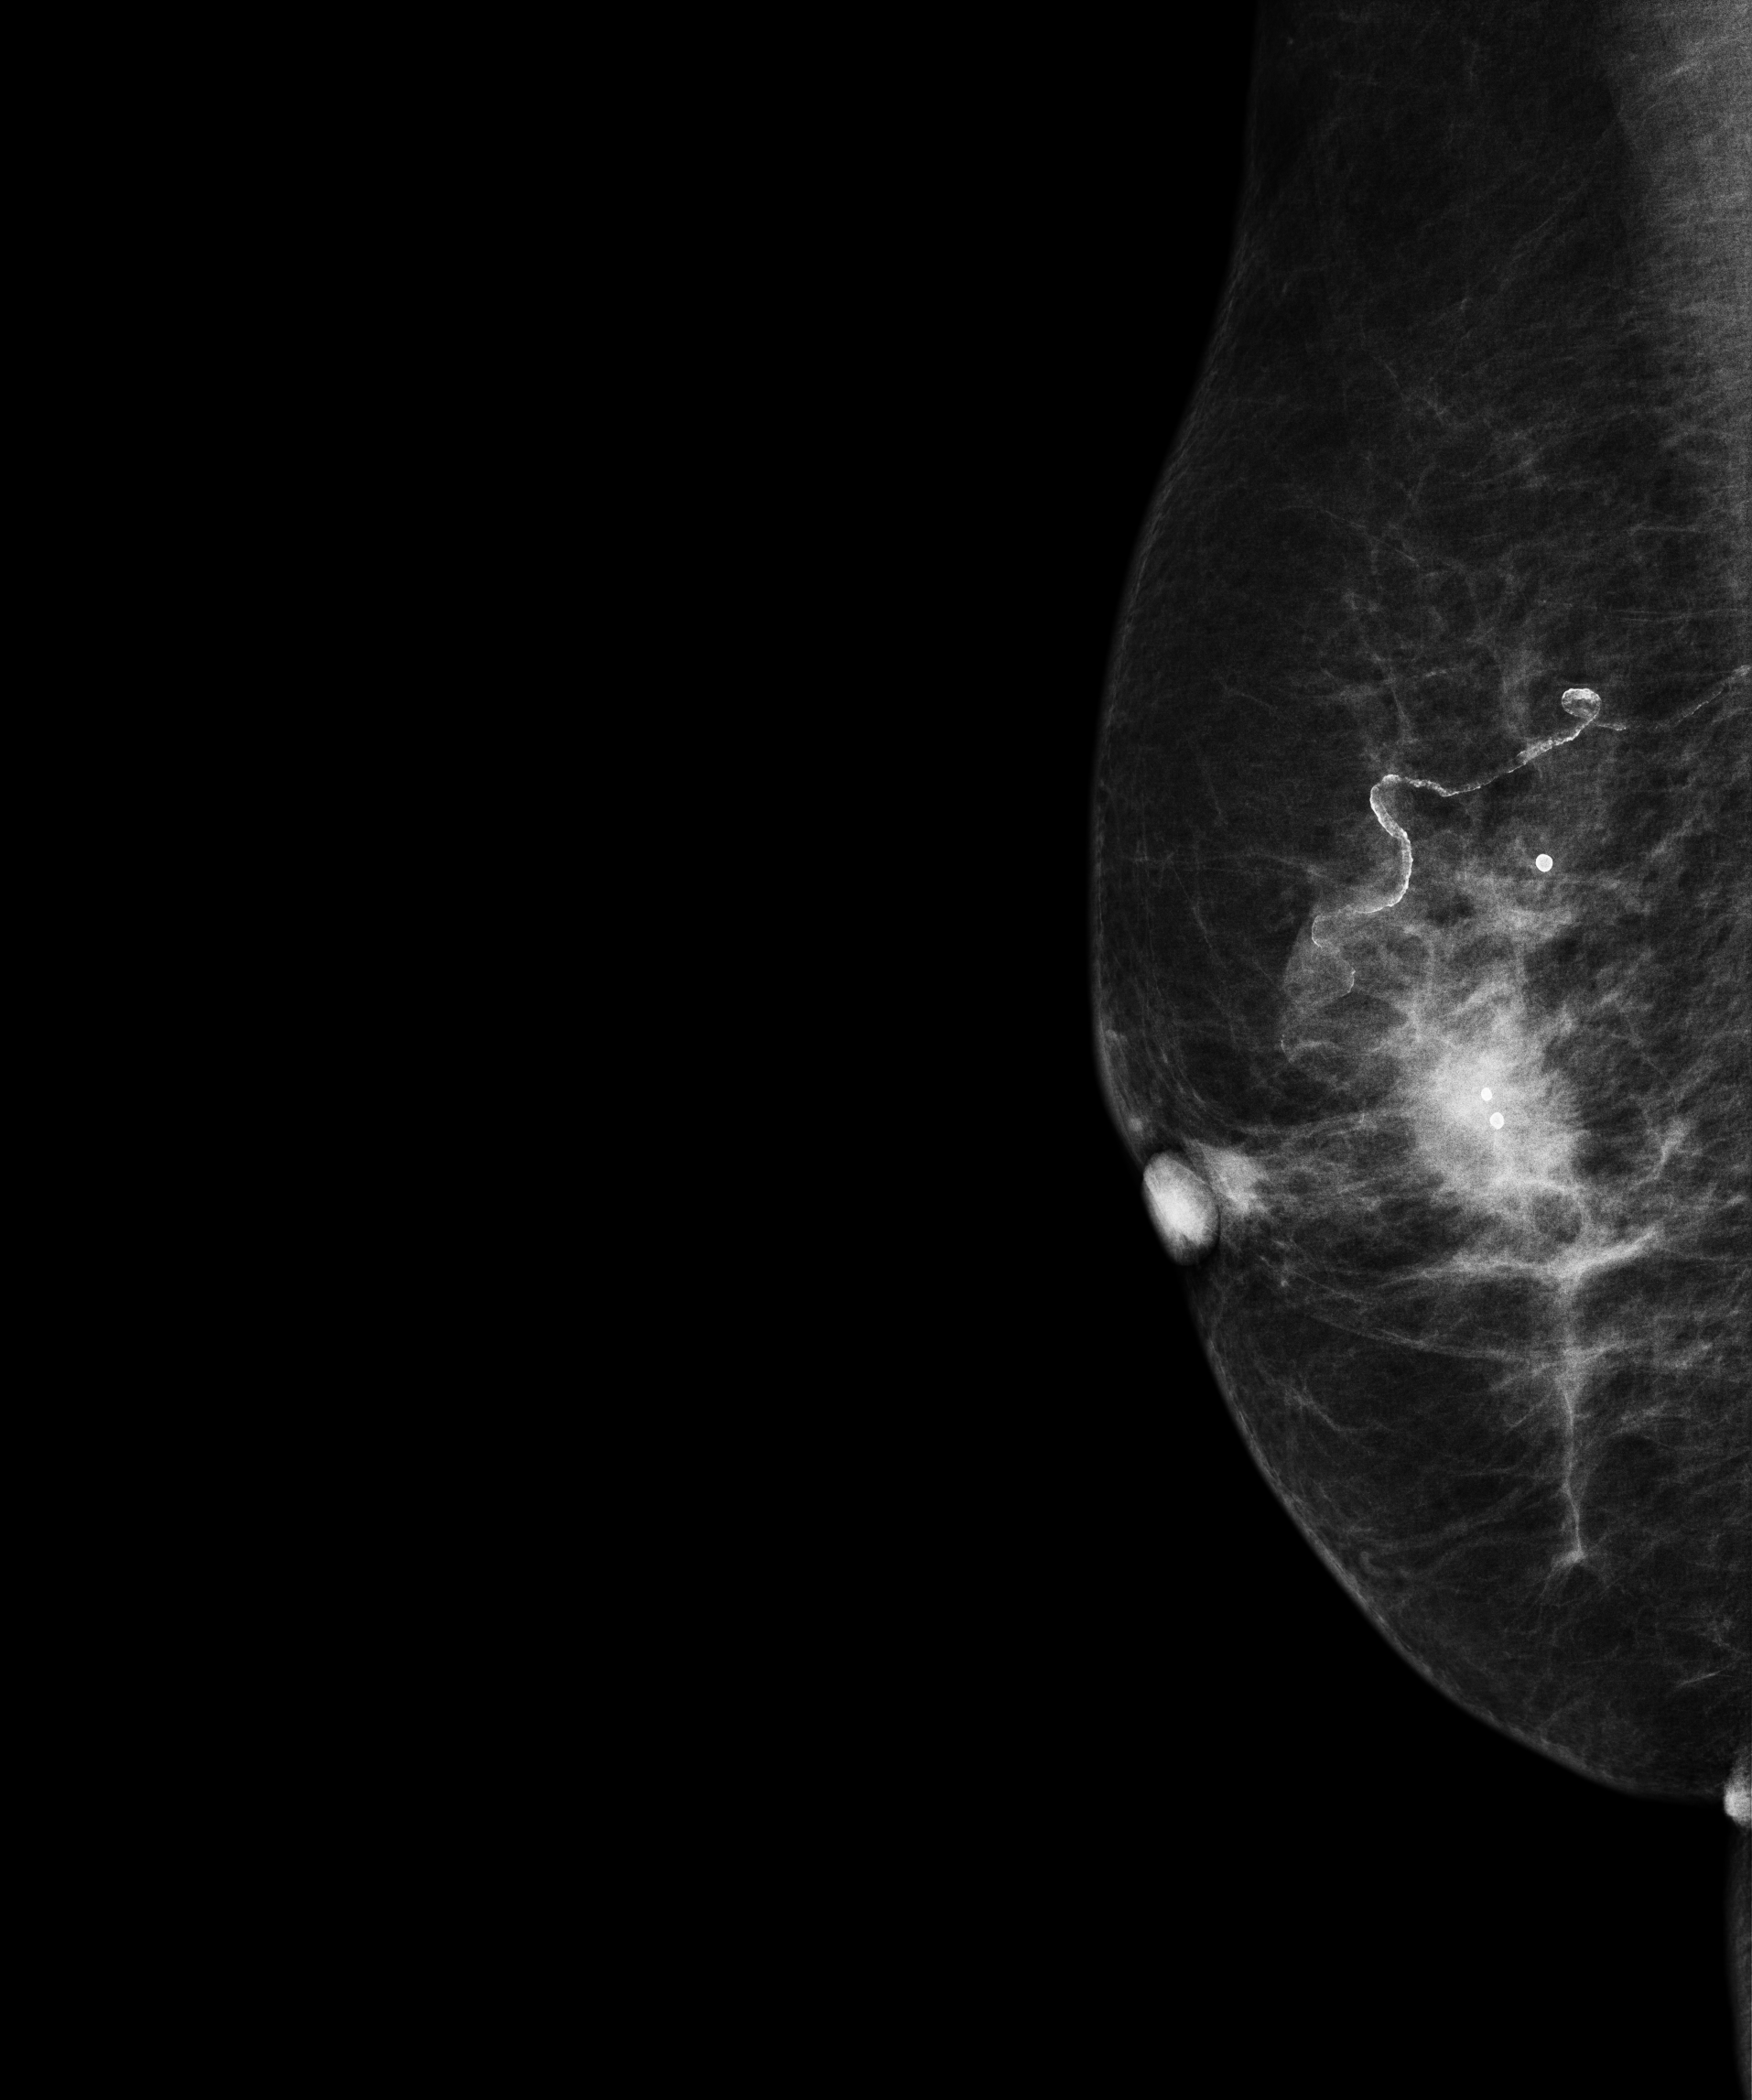
Mammogram, right breast, MLO view. 74-year-old patient.
This breast has a mass and calcifications, biopsy-proven malignant. Molecular subtype: luminal A.